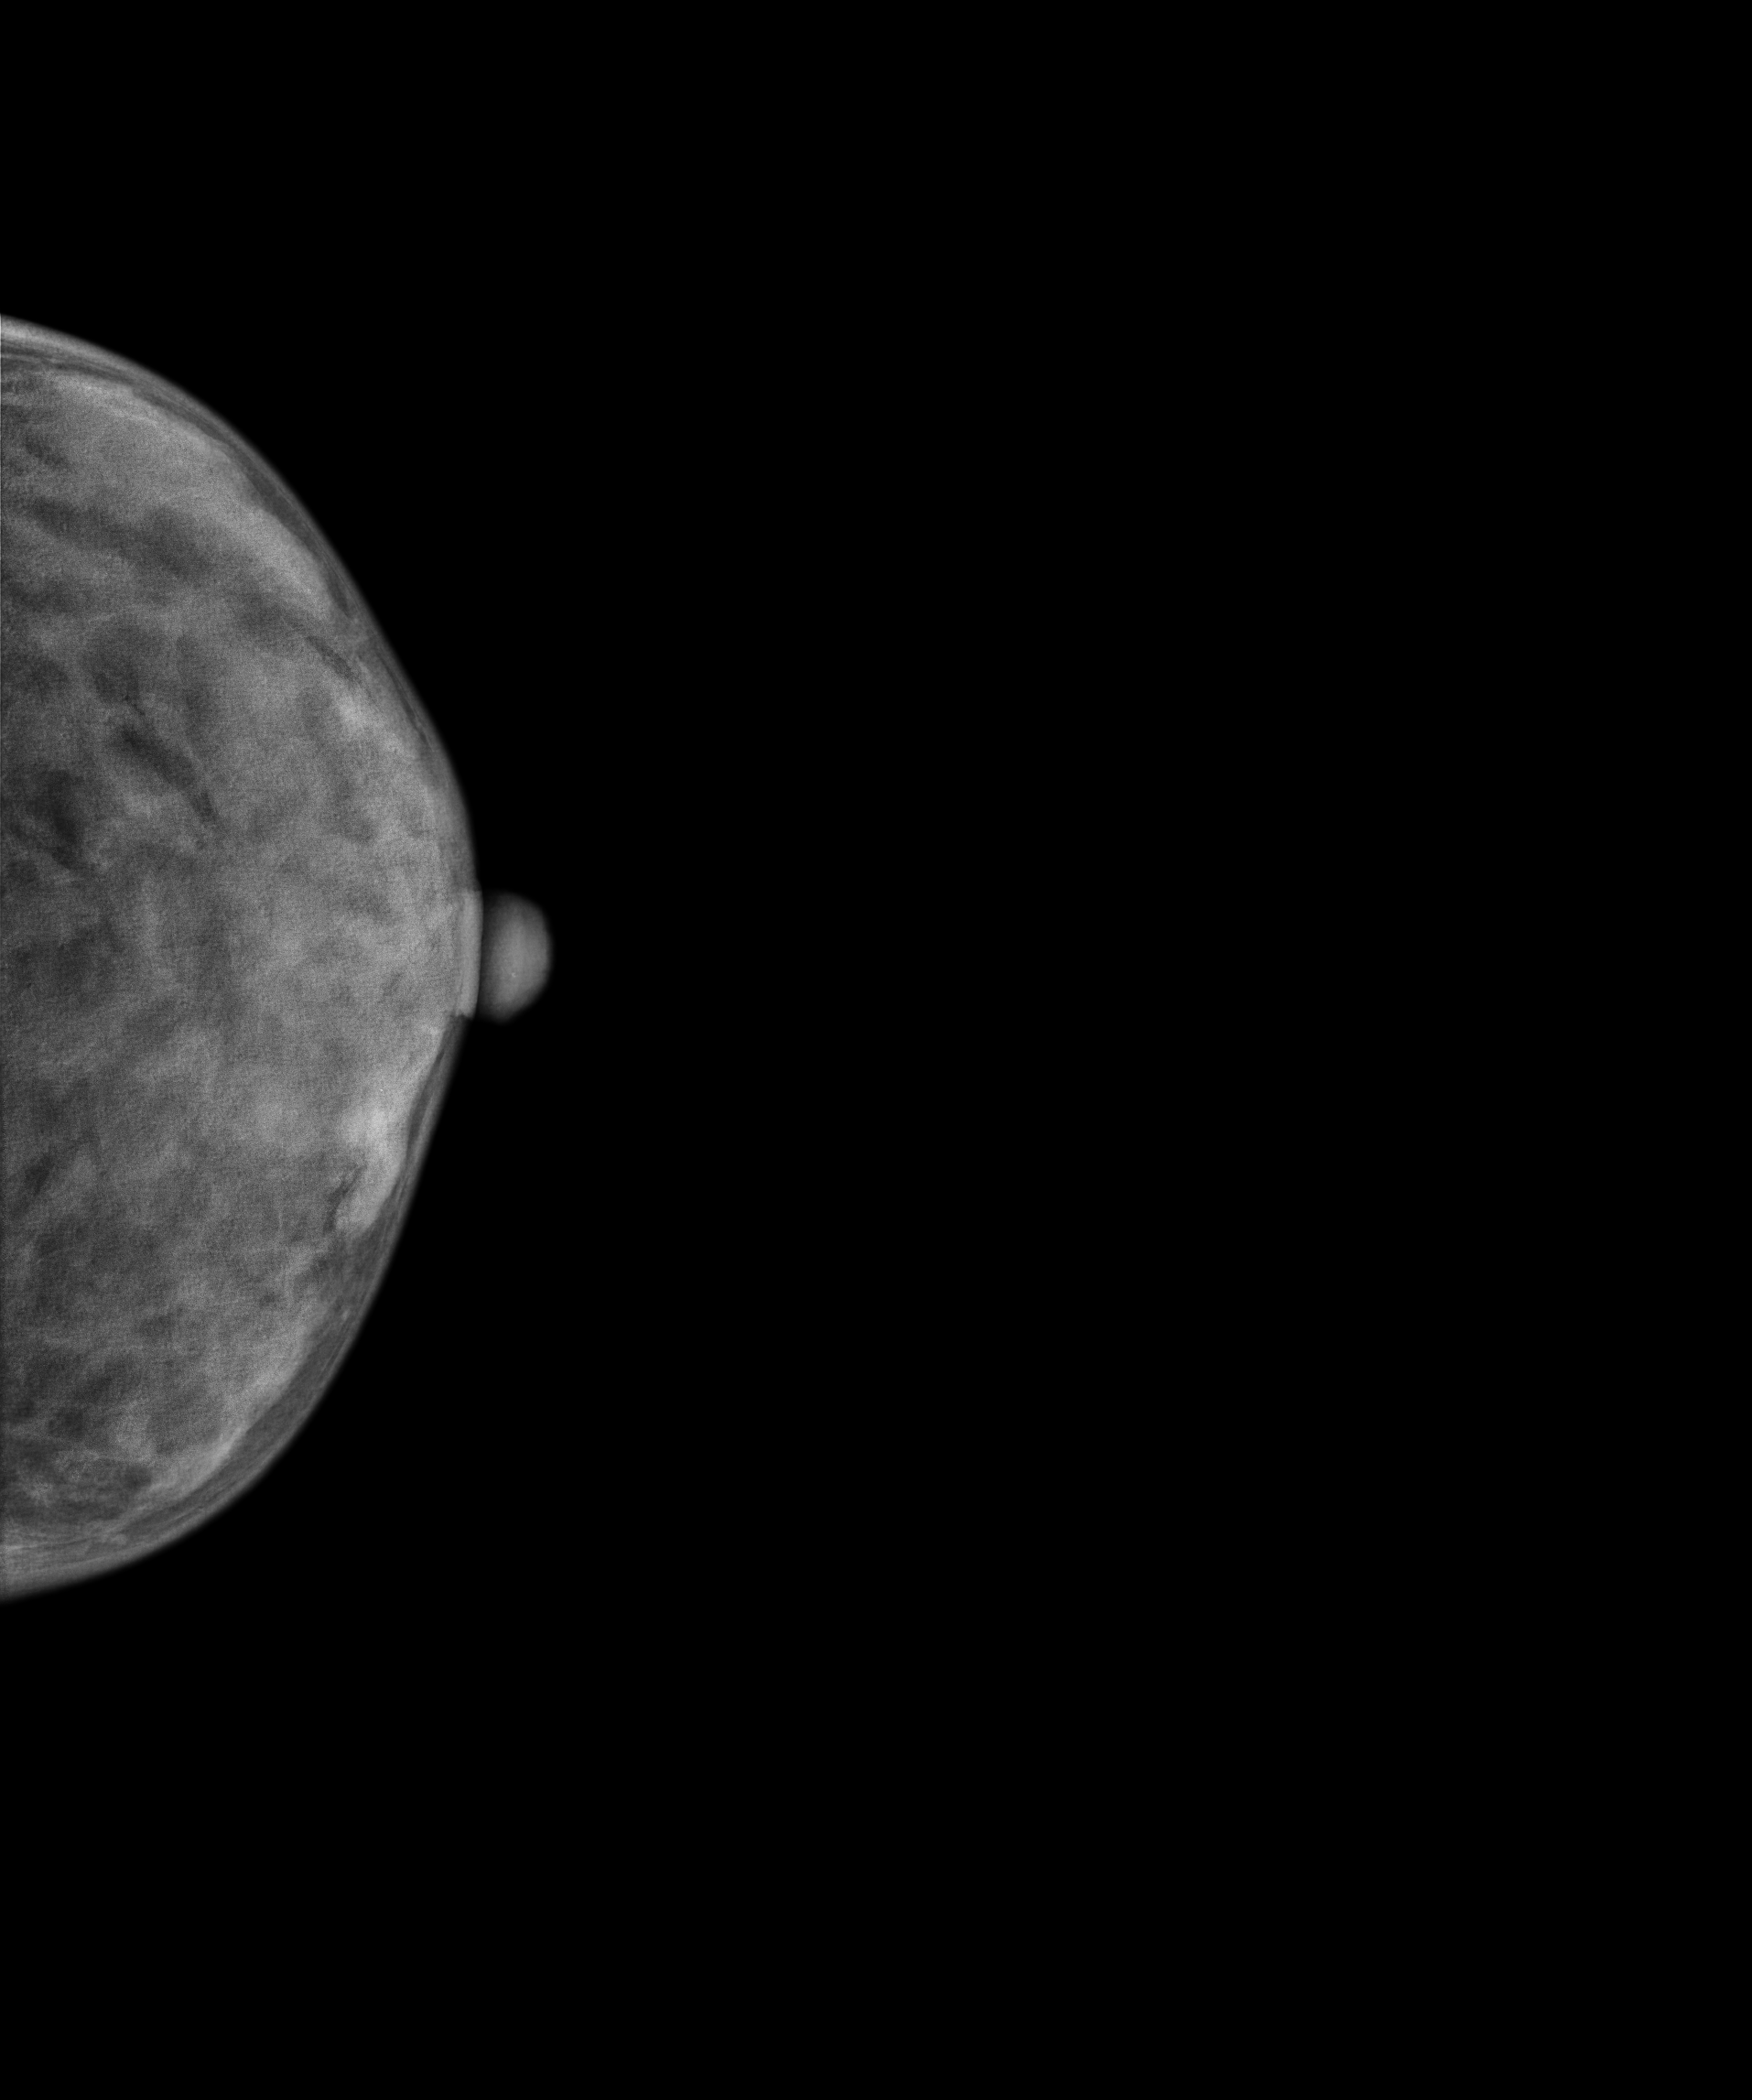
Mammogram, left breast, cranio-caudal view. 40 y/o patient.
Contralateral breast — no documented abnormality on this side.